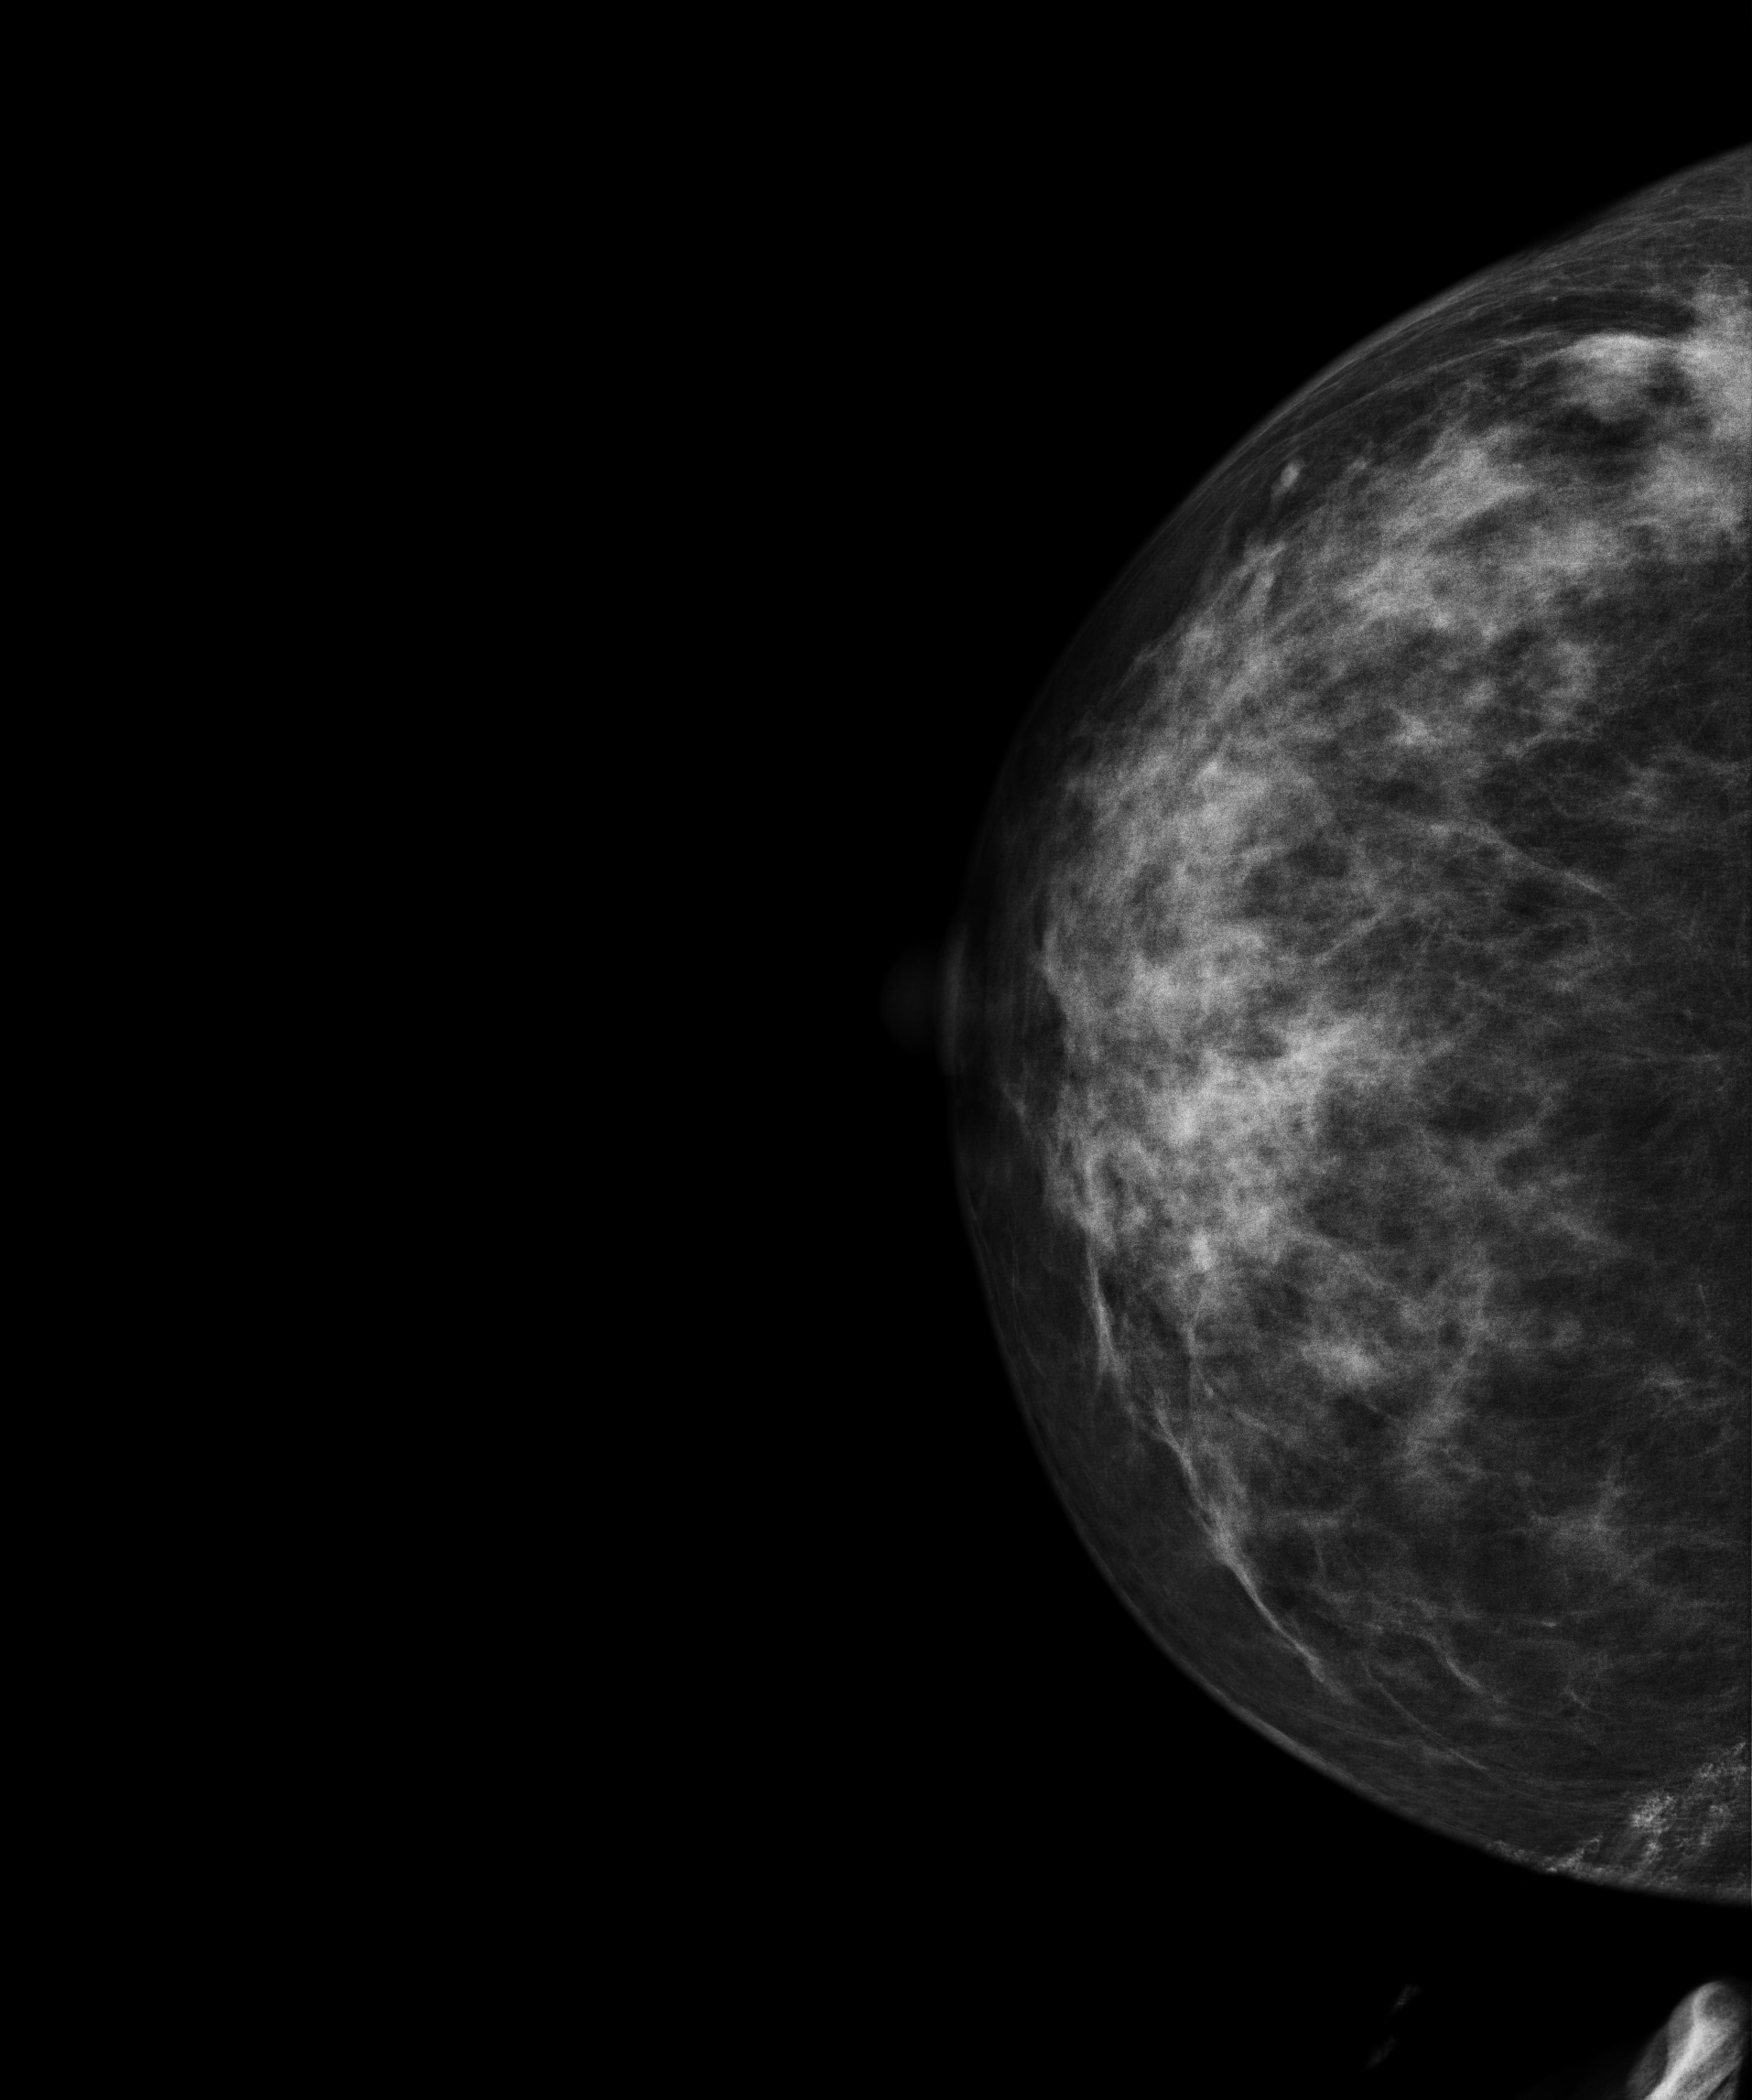
Mammogram, right breast, CC view. Patient age 43.
This breast has a mass, pathology-confirmed malignant. Molecular subtype: luminal B.